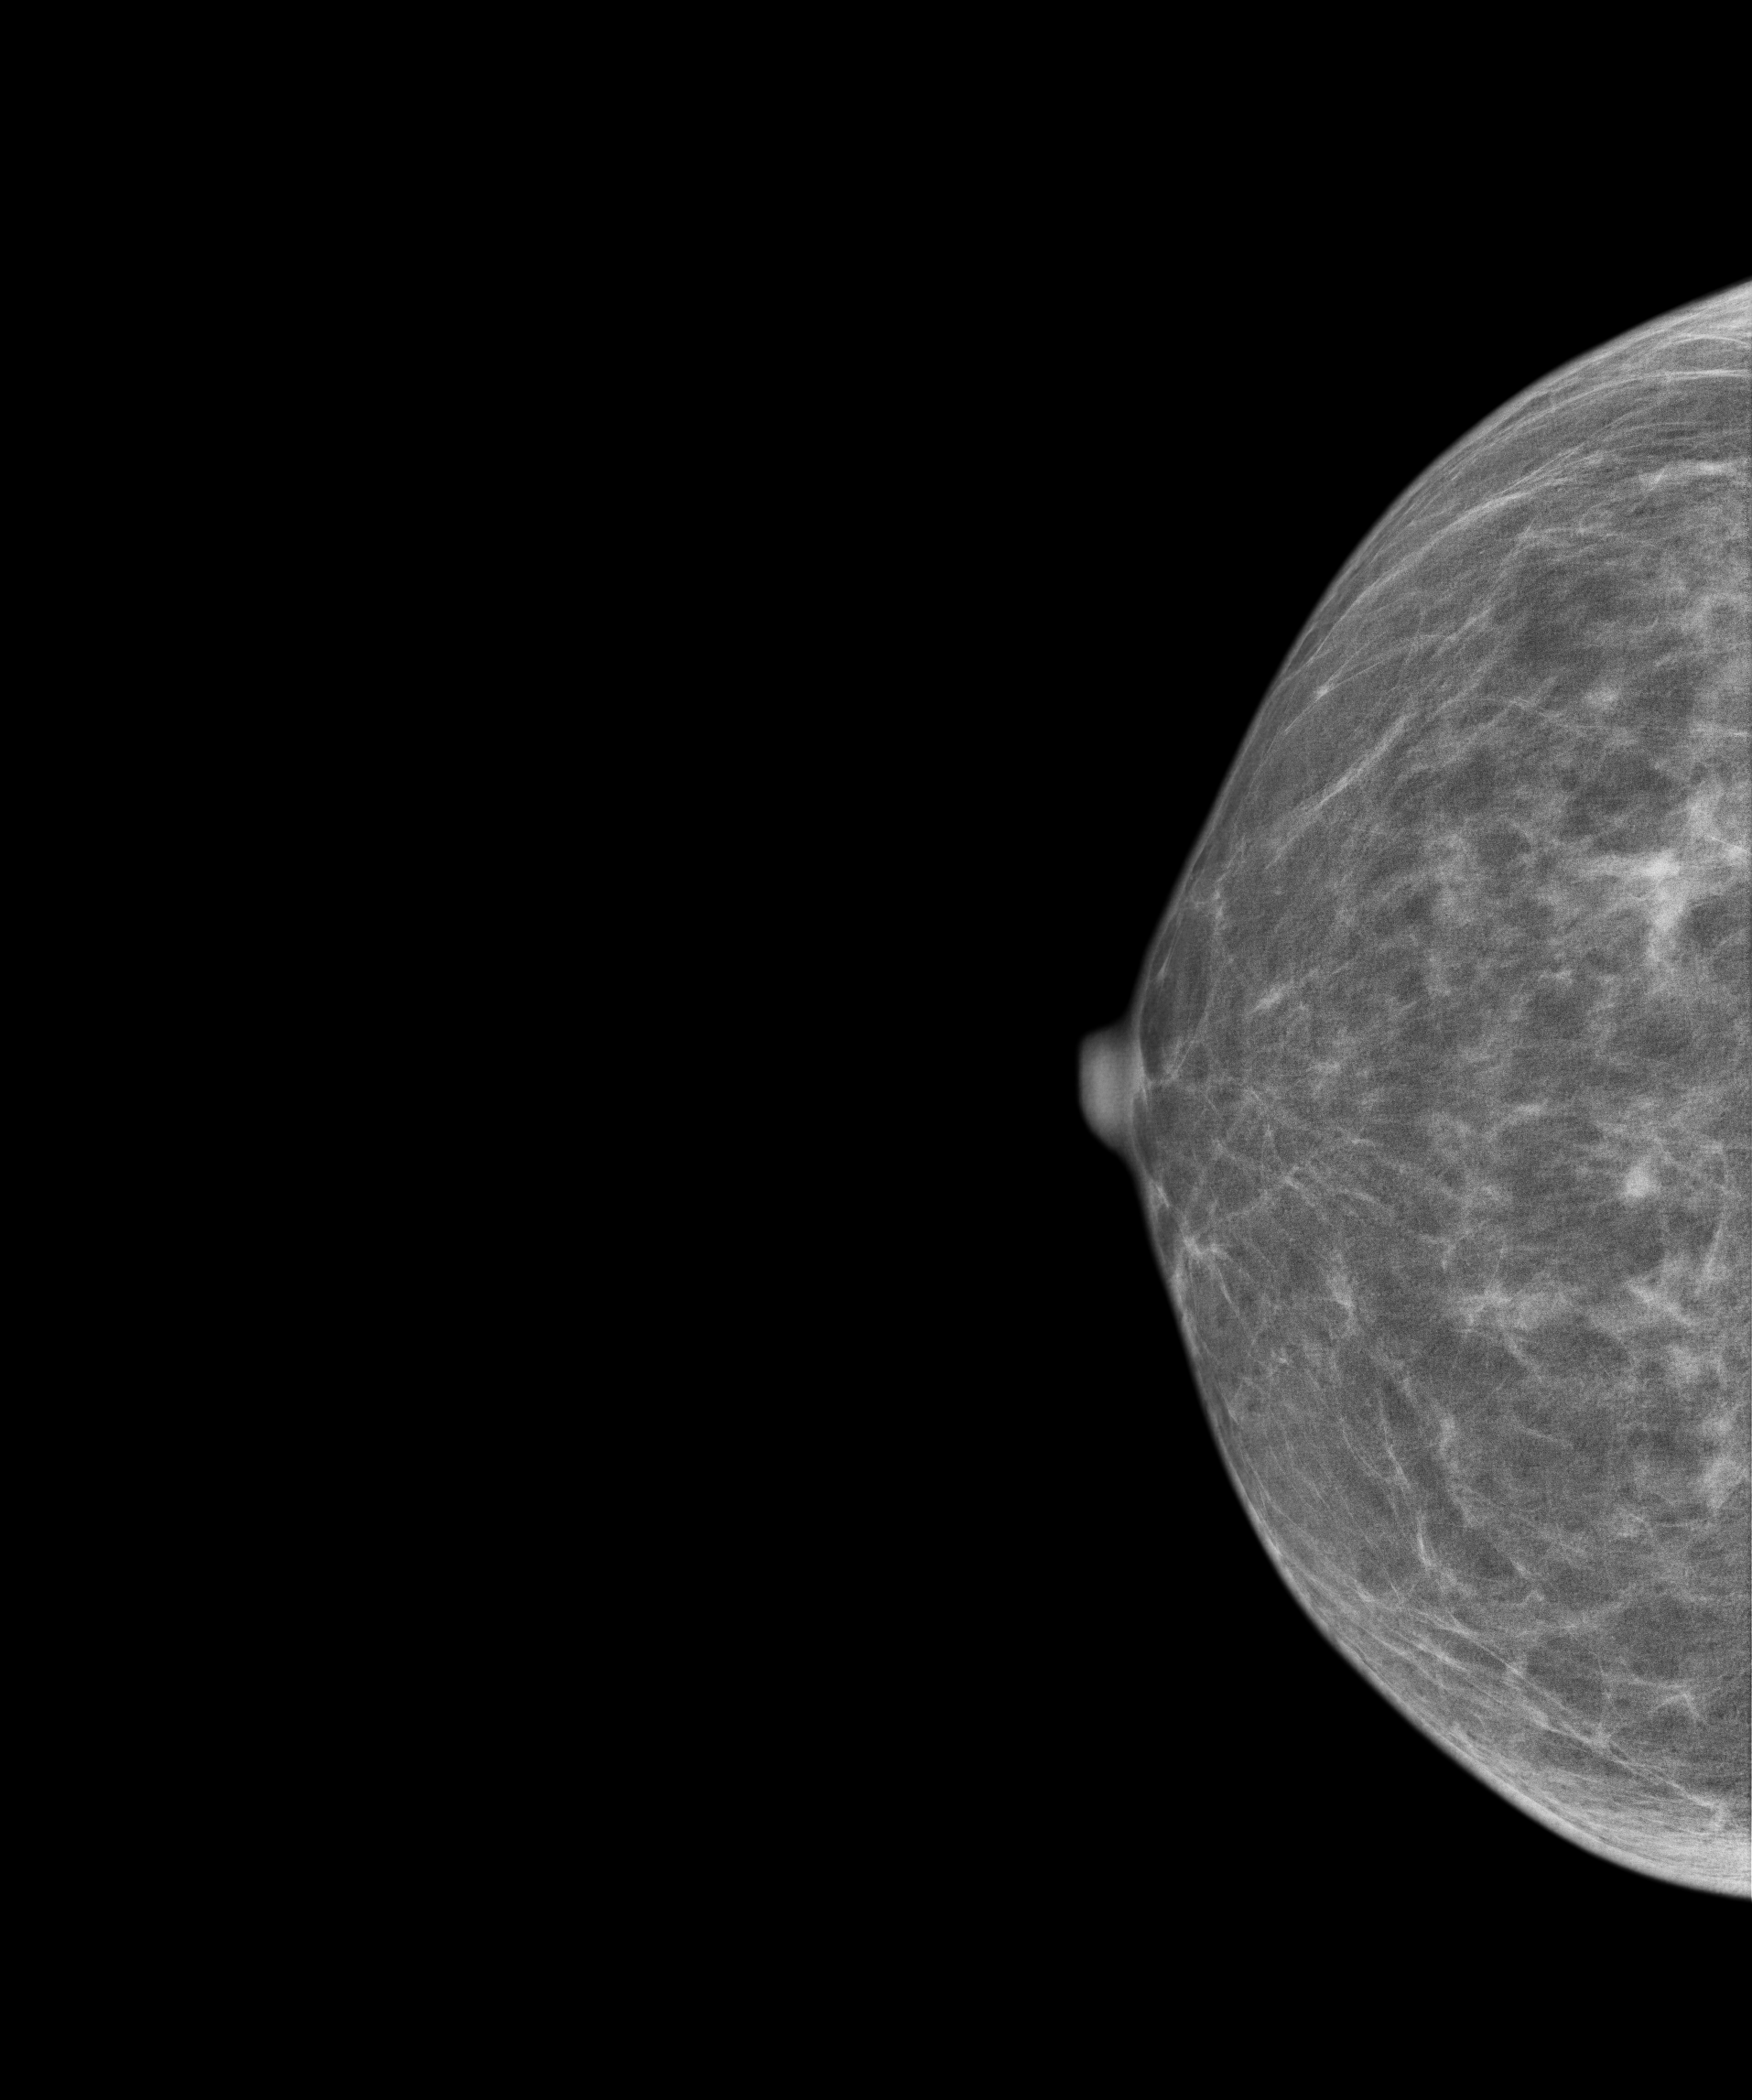
Digital mammography. Right breast, CC projection. 57 y/o patient.
Contralateral breast — no documented abnormality on this side.